Digital mammography. Left breast, MLO projection. 46 y/o patient.
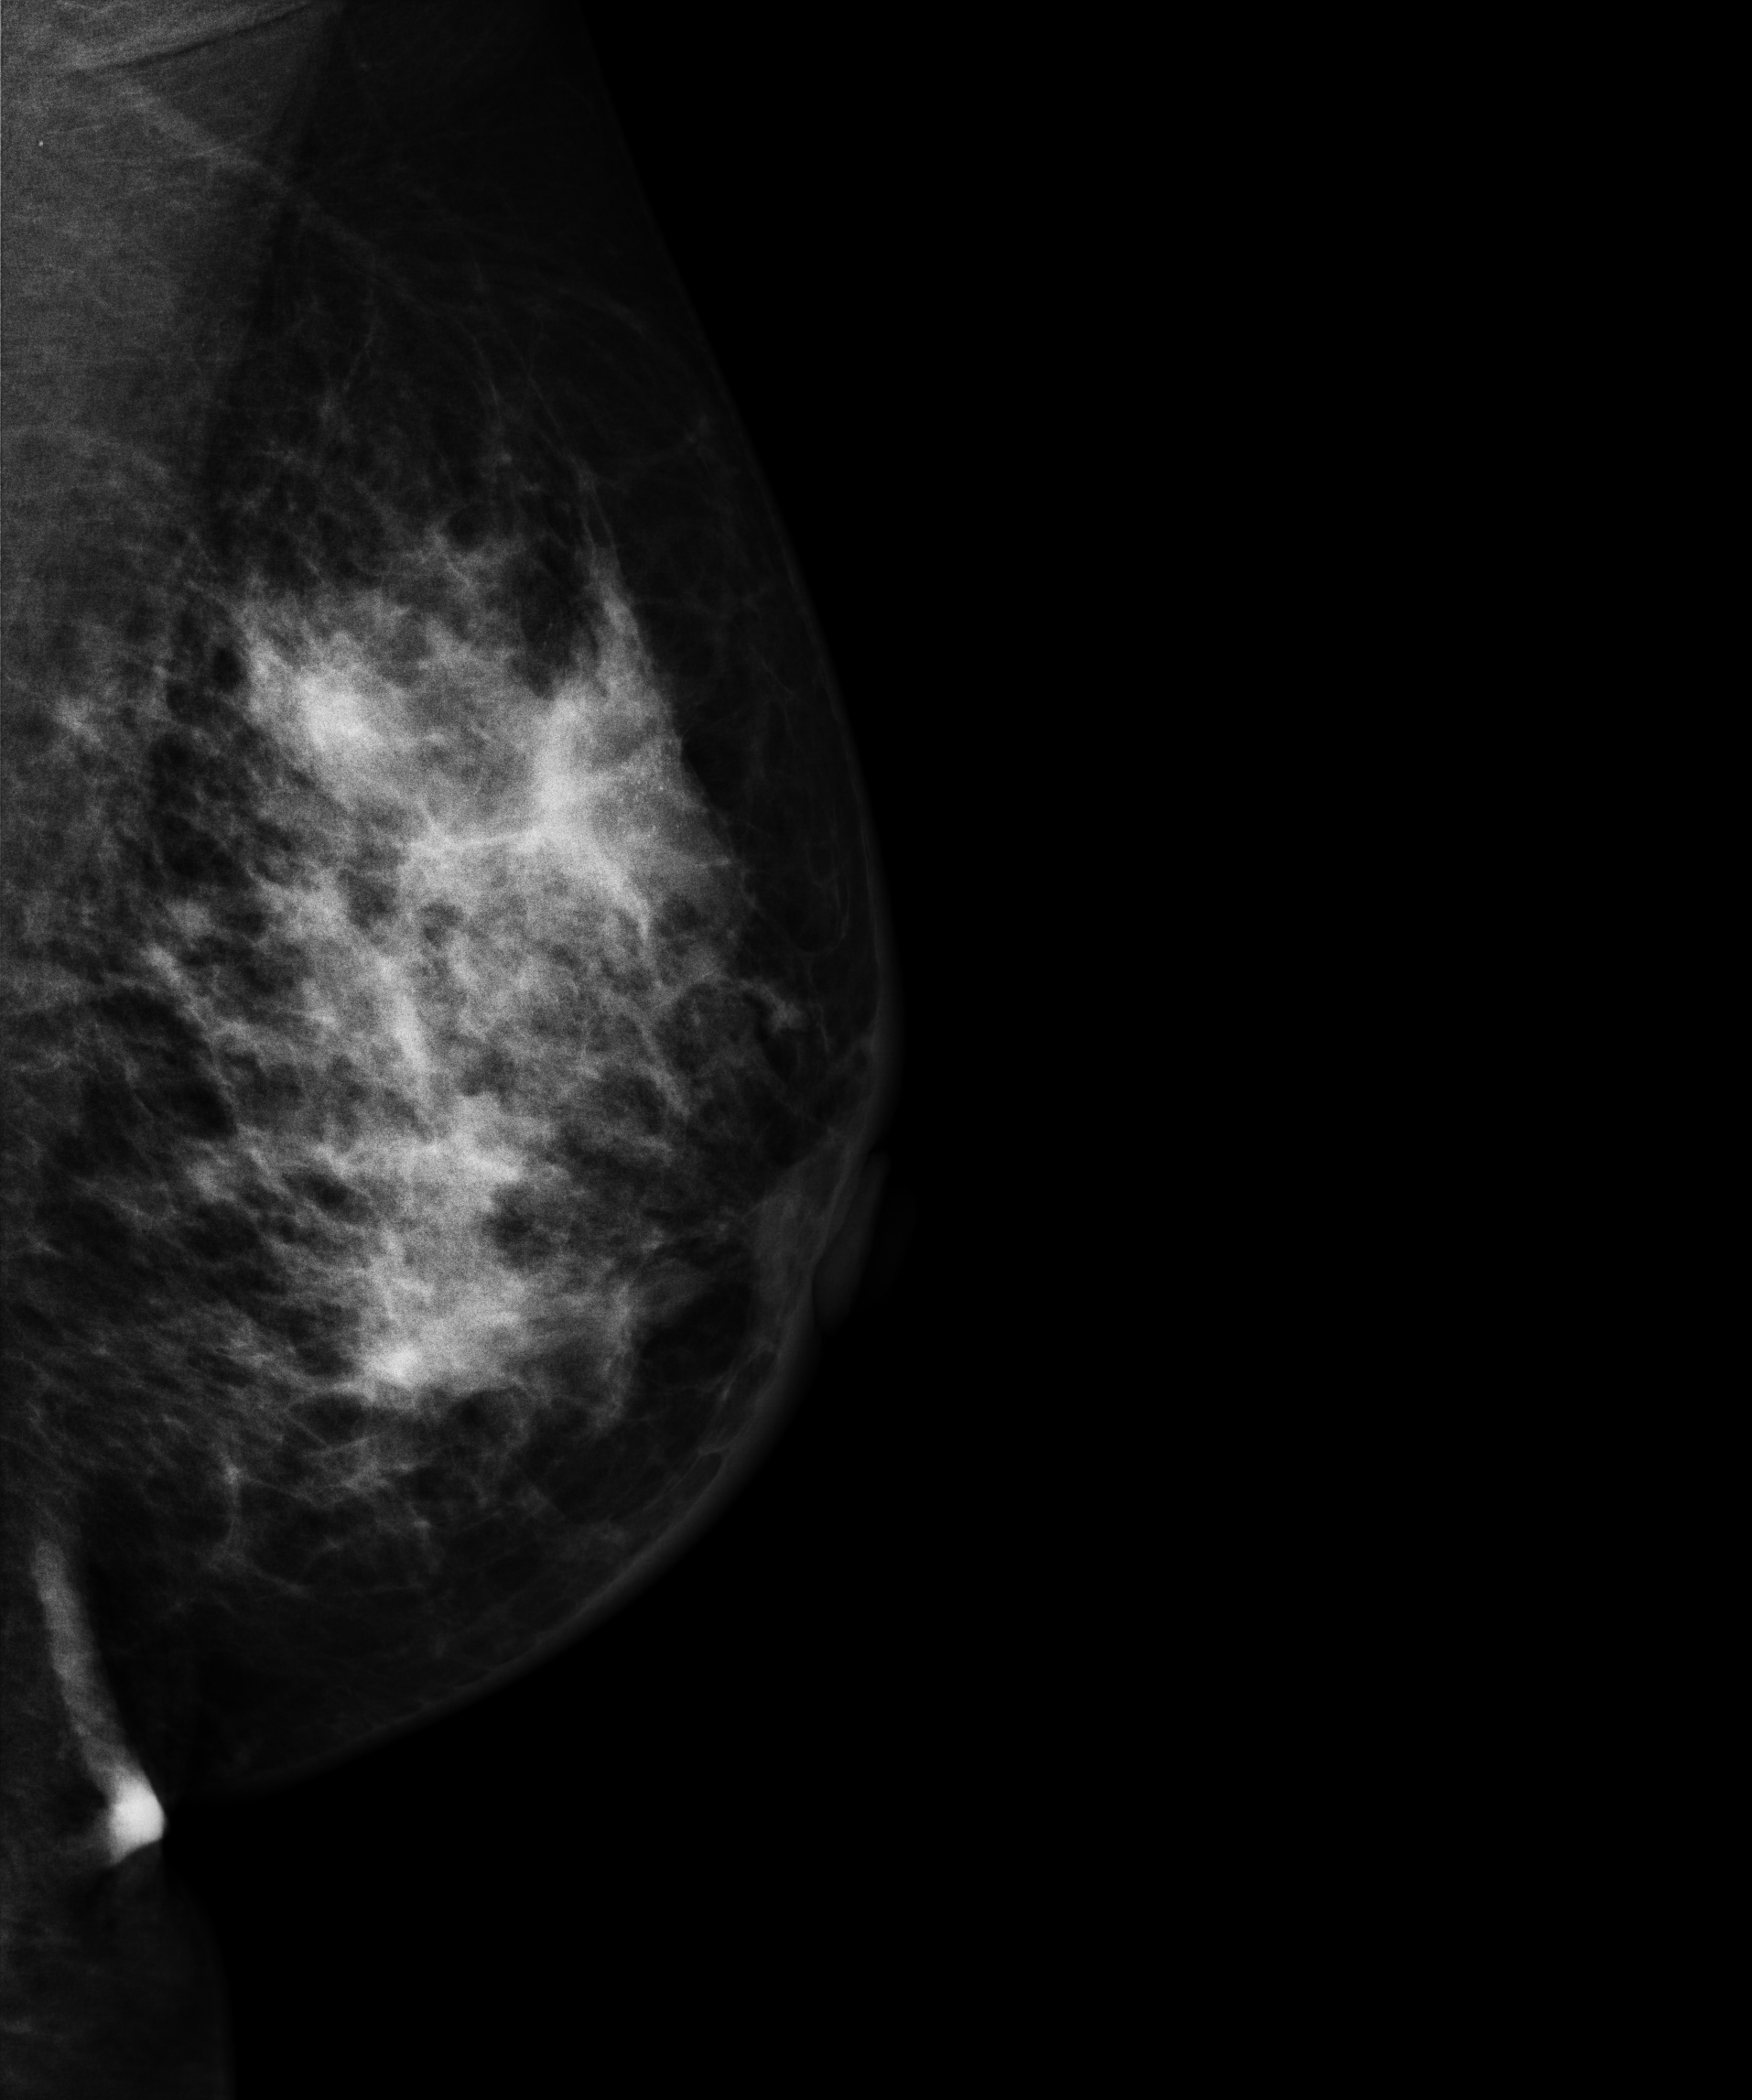
This breast has a mass, biopsy-proven malignant. Molecular subtype: HER2-enriched.